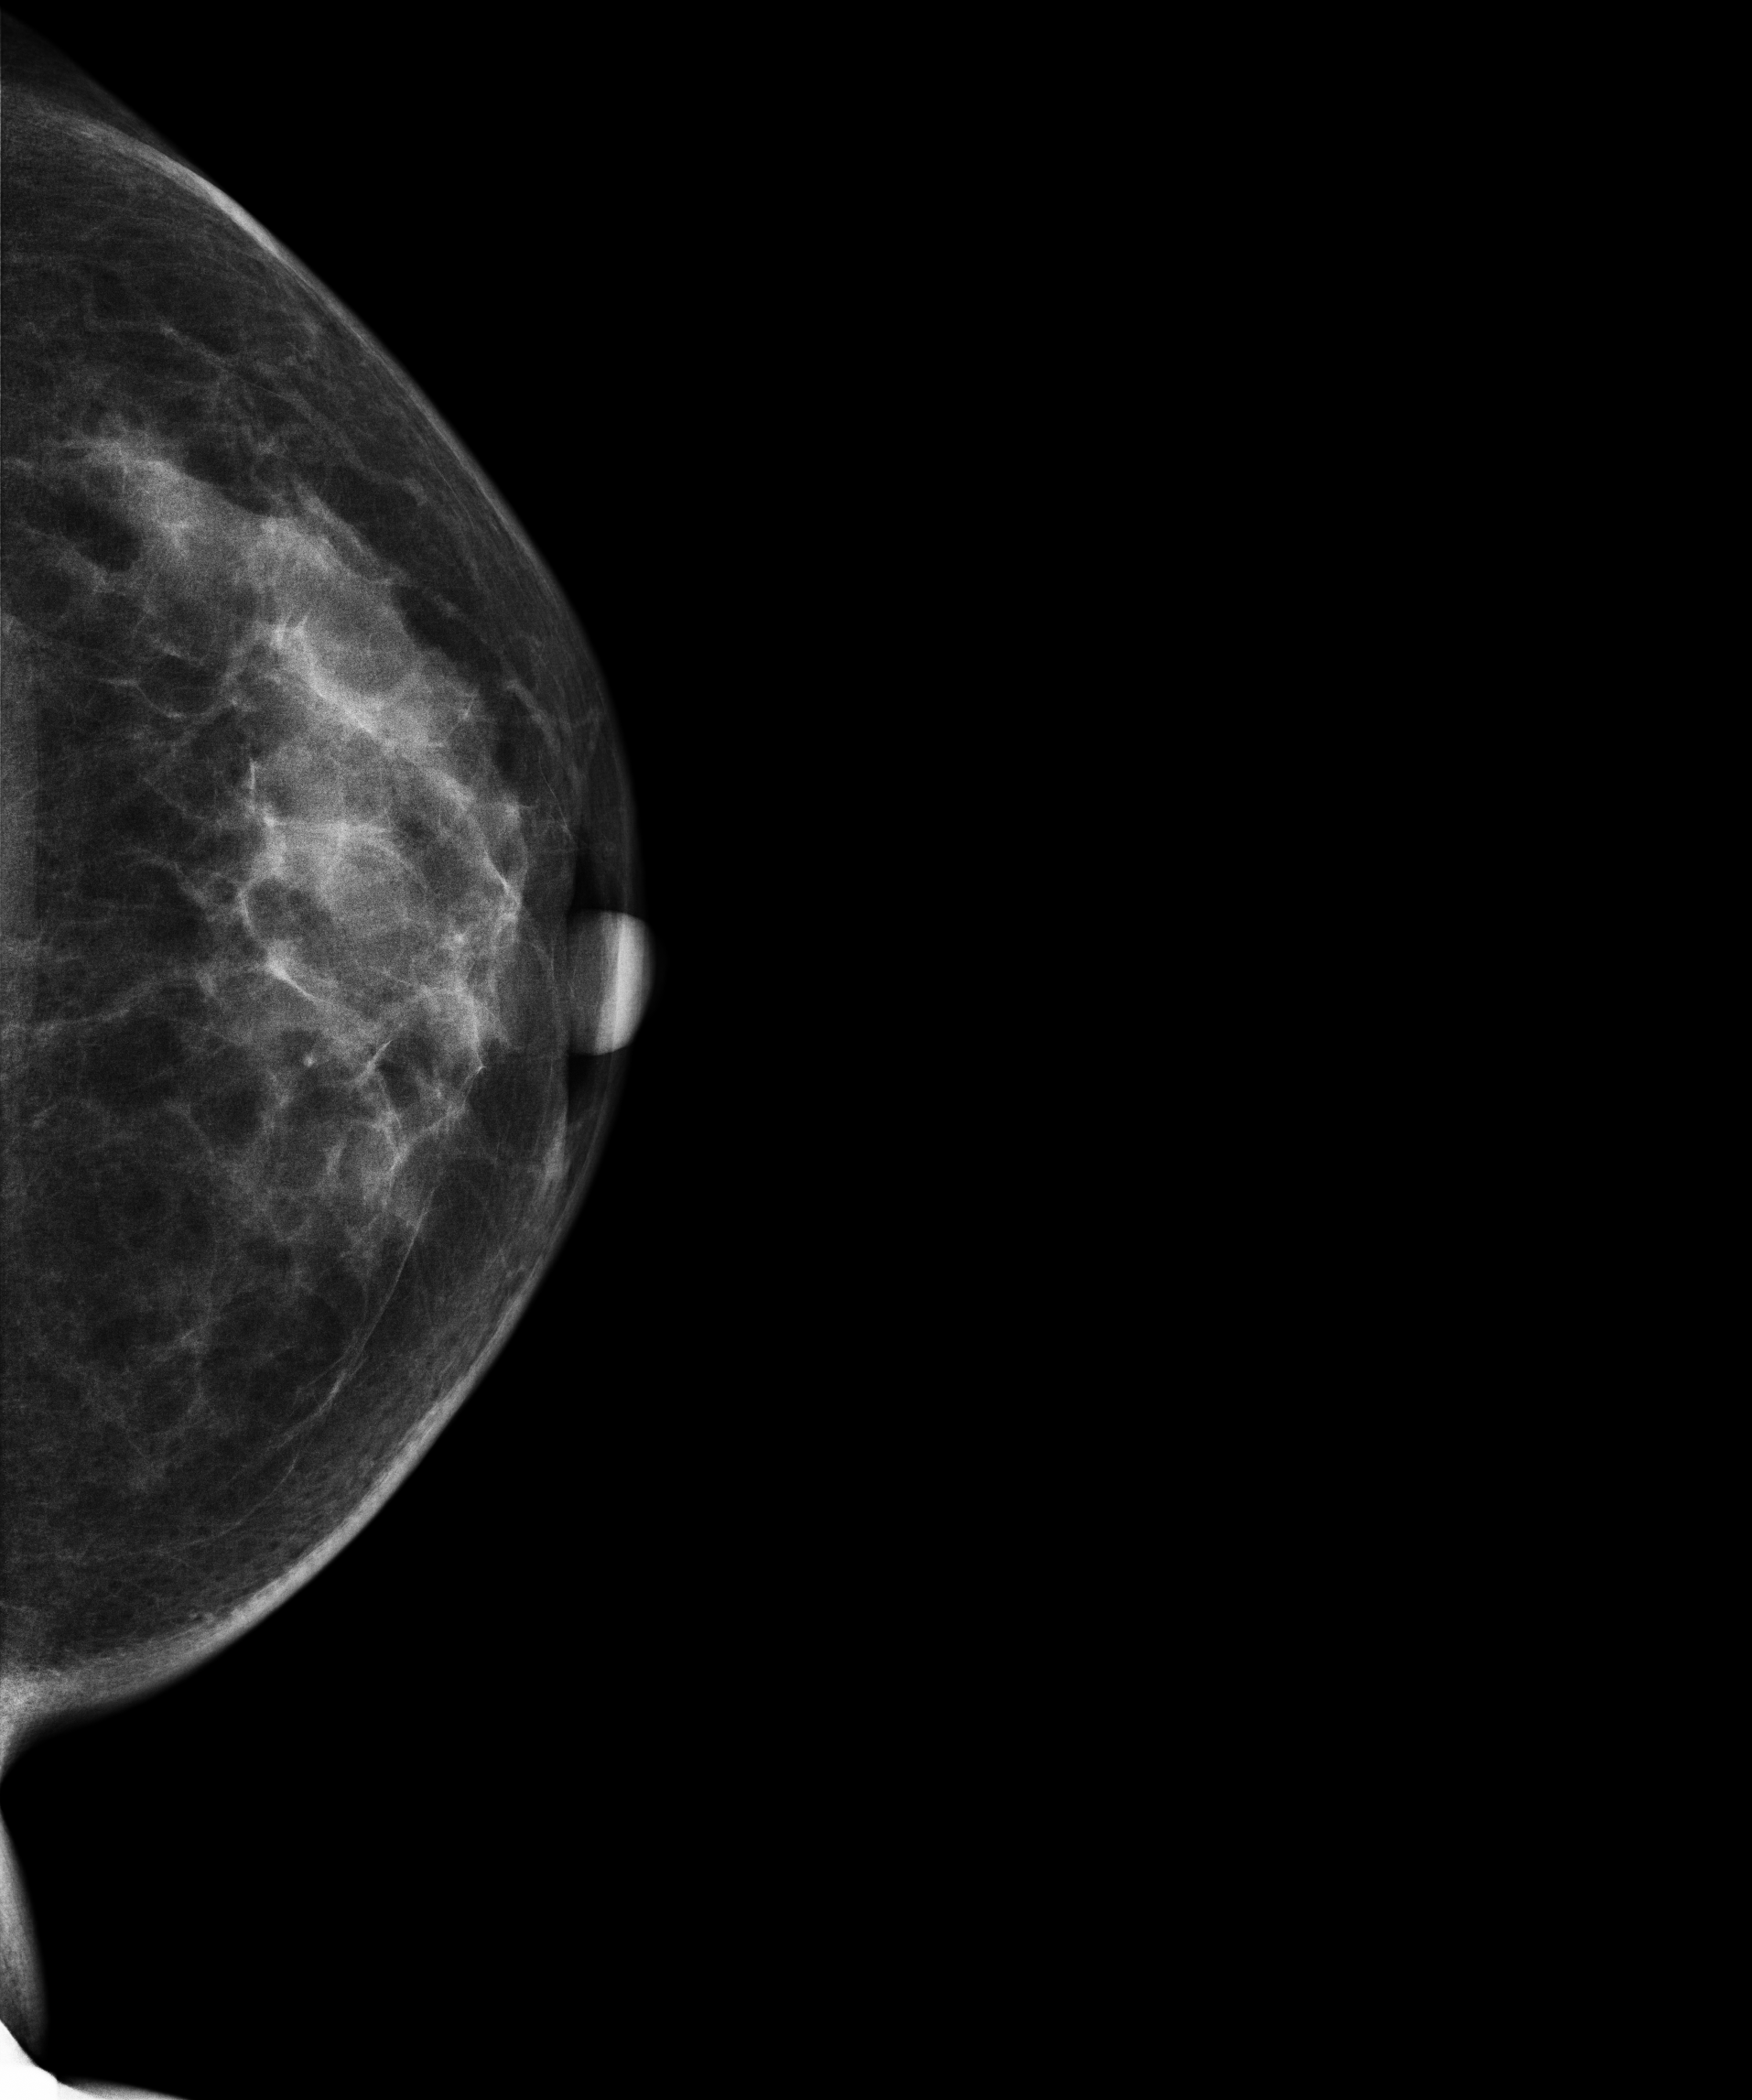
Digital mammography. Left breast, cranio-caudal projection. 36 y/o patient.
Contralateral breast — no documented abnormality on this side.